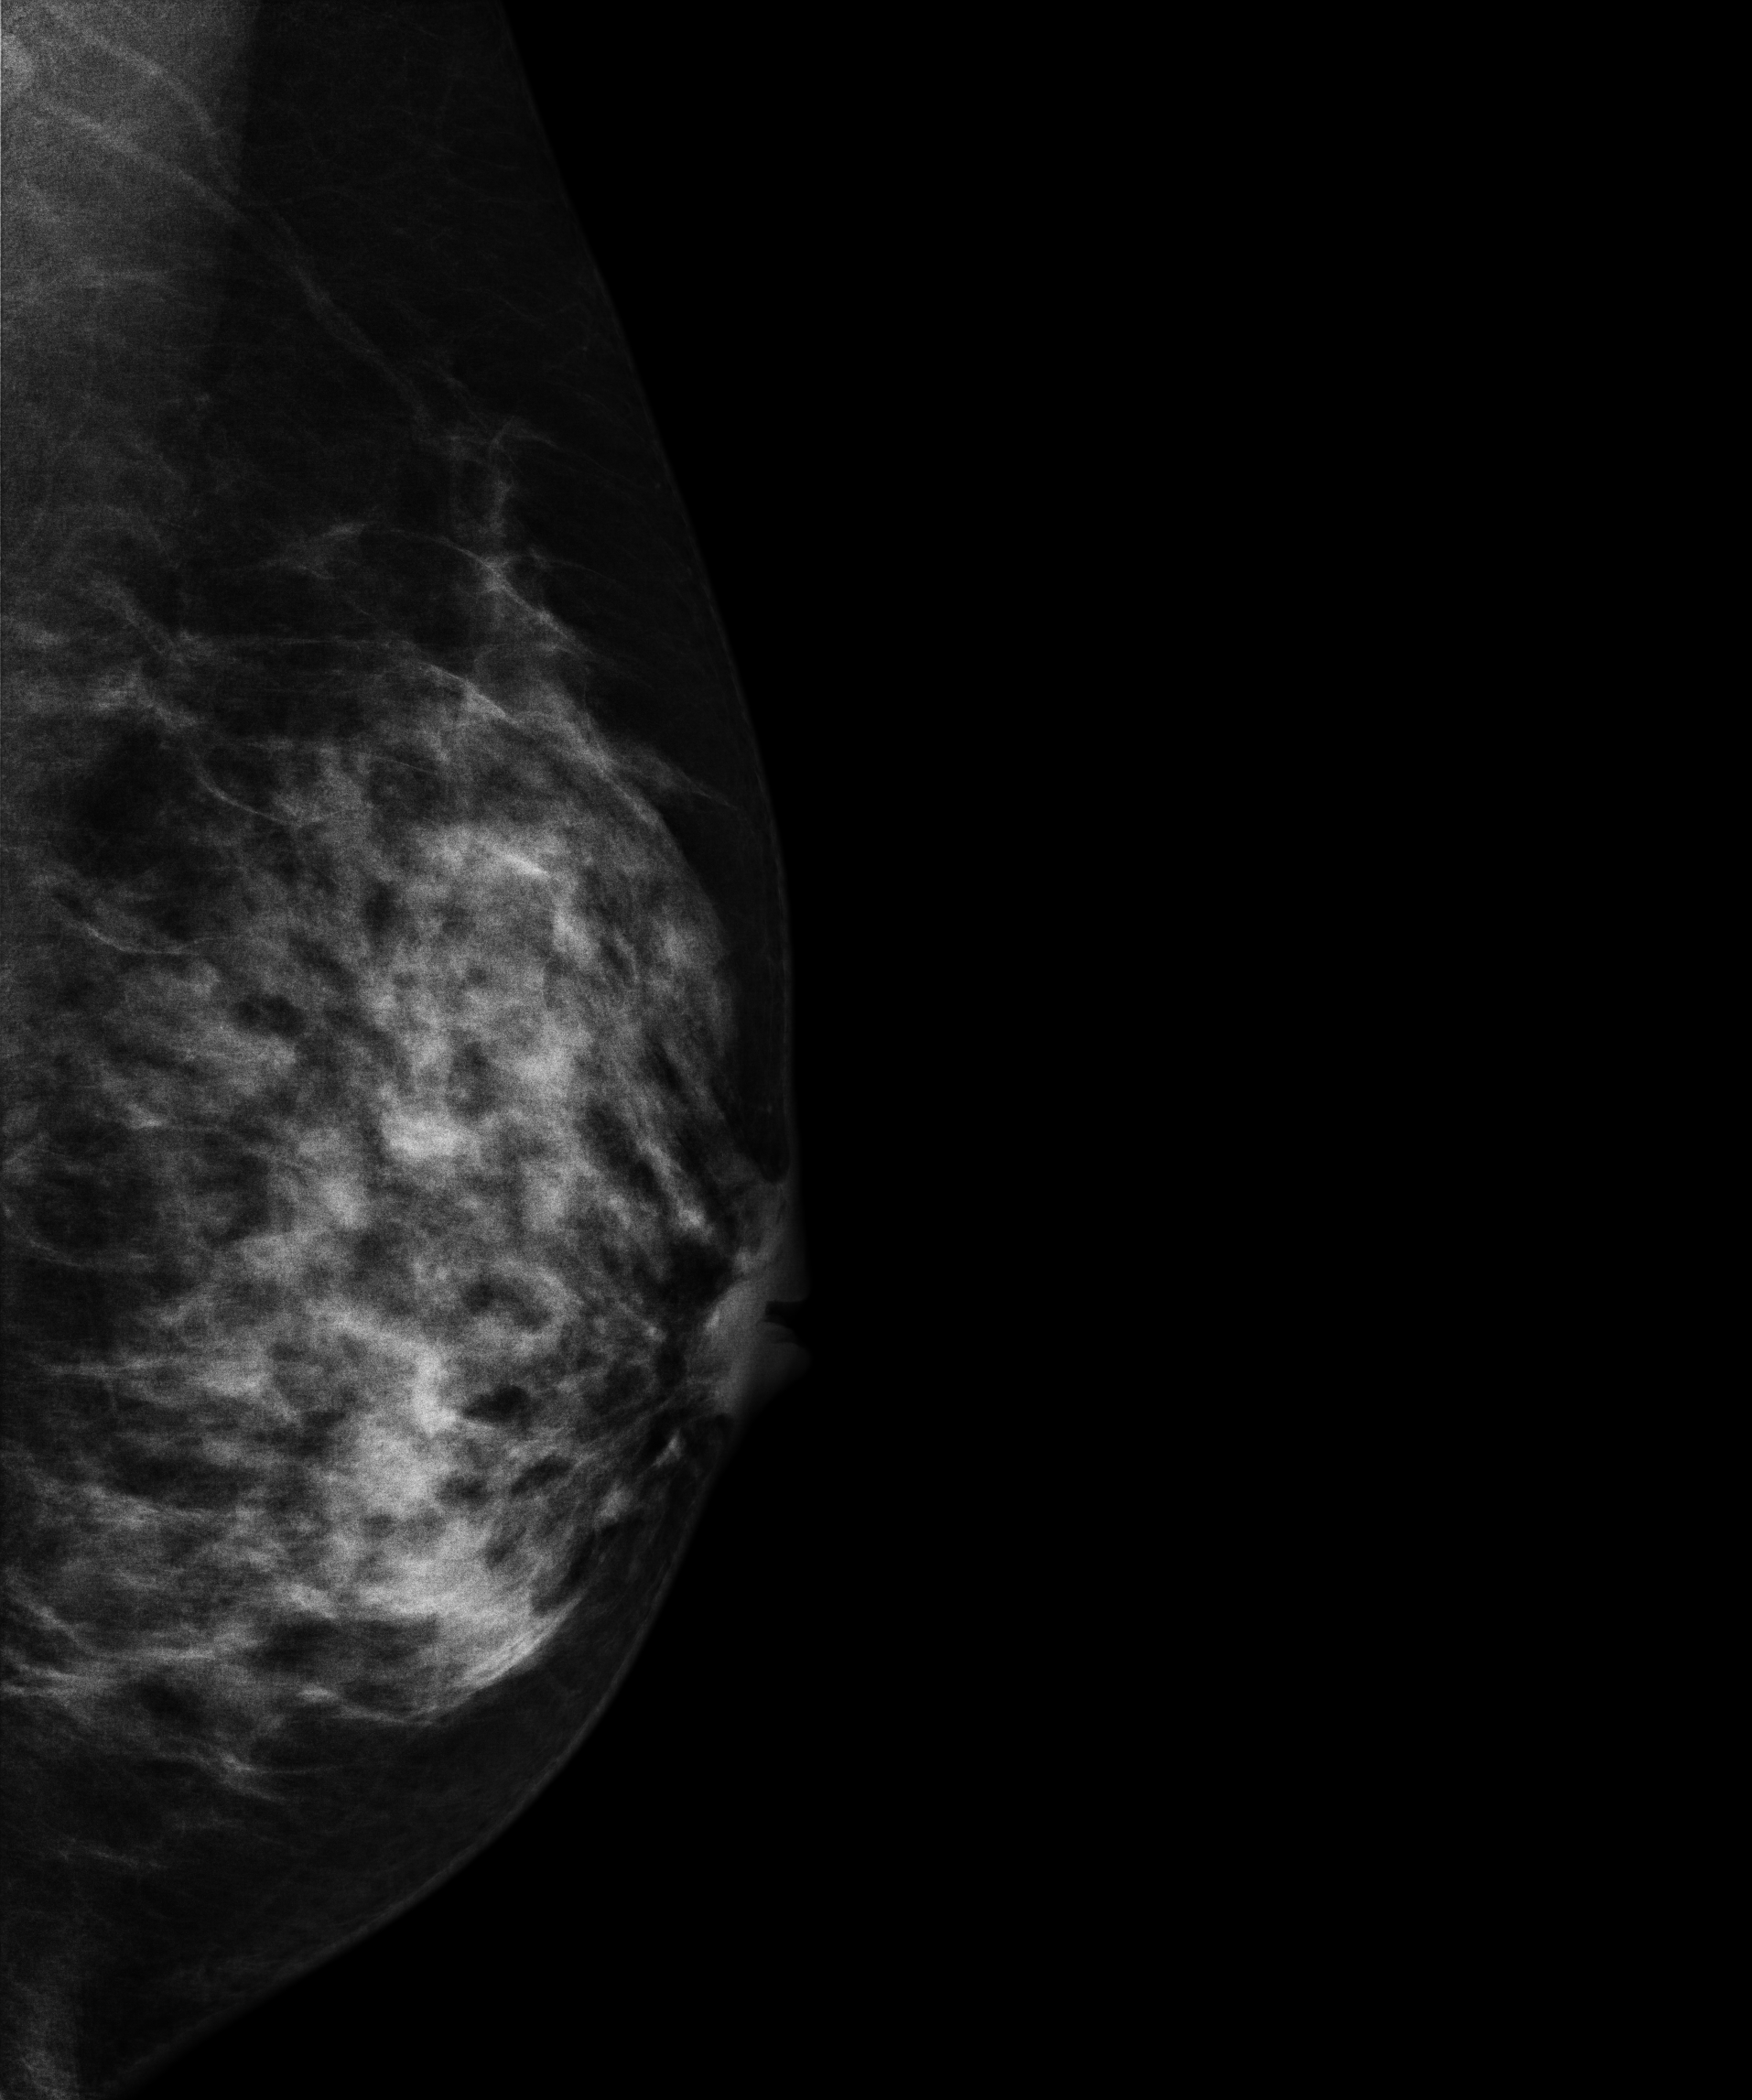
Left-breast mammogram, MLO. Patient age 47.
Contralateral breast — no documented abnormality on this side.